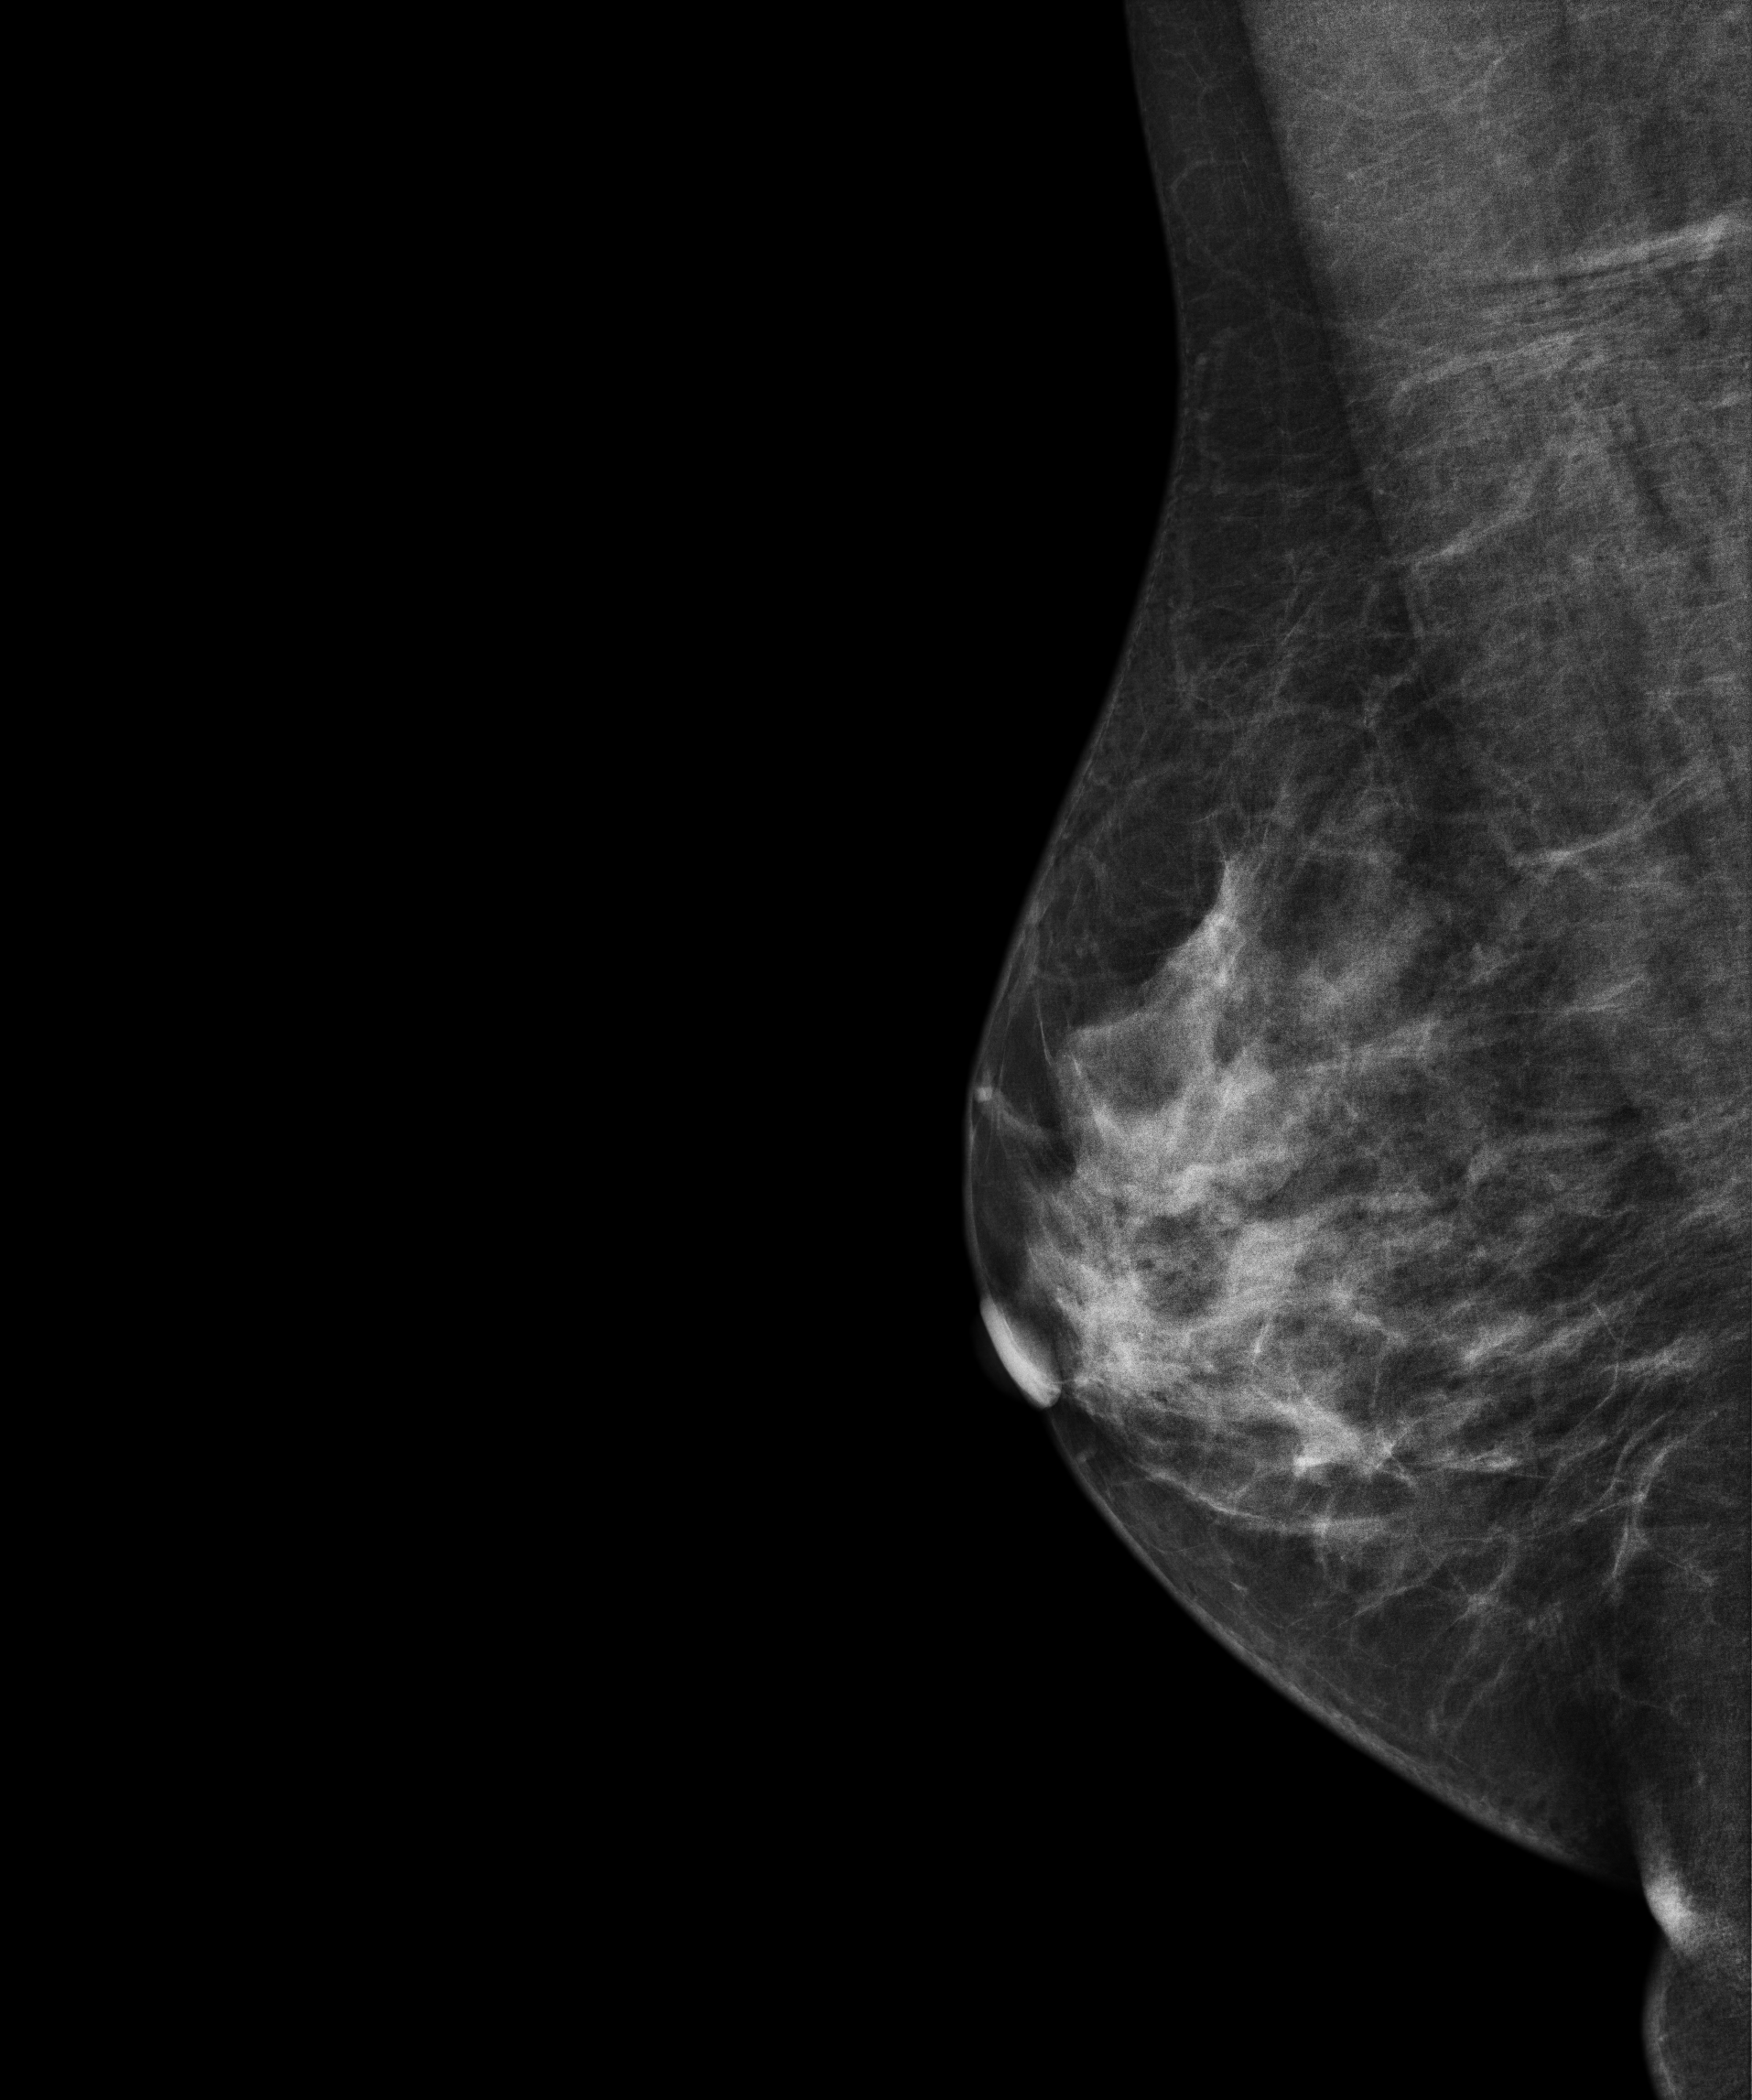
Digital mammography. Right breast, medio-lateral oblique projection. 55 y/o patient.
Contralateral breast — no documented abnormality on this side.